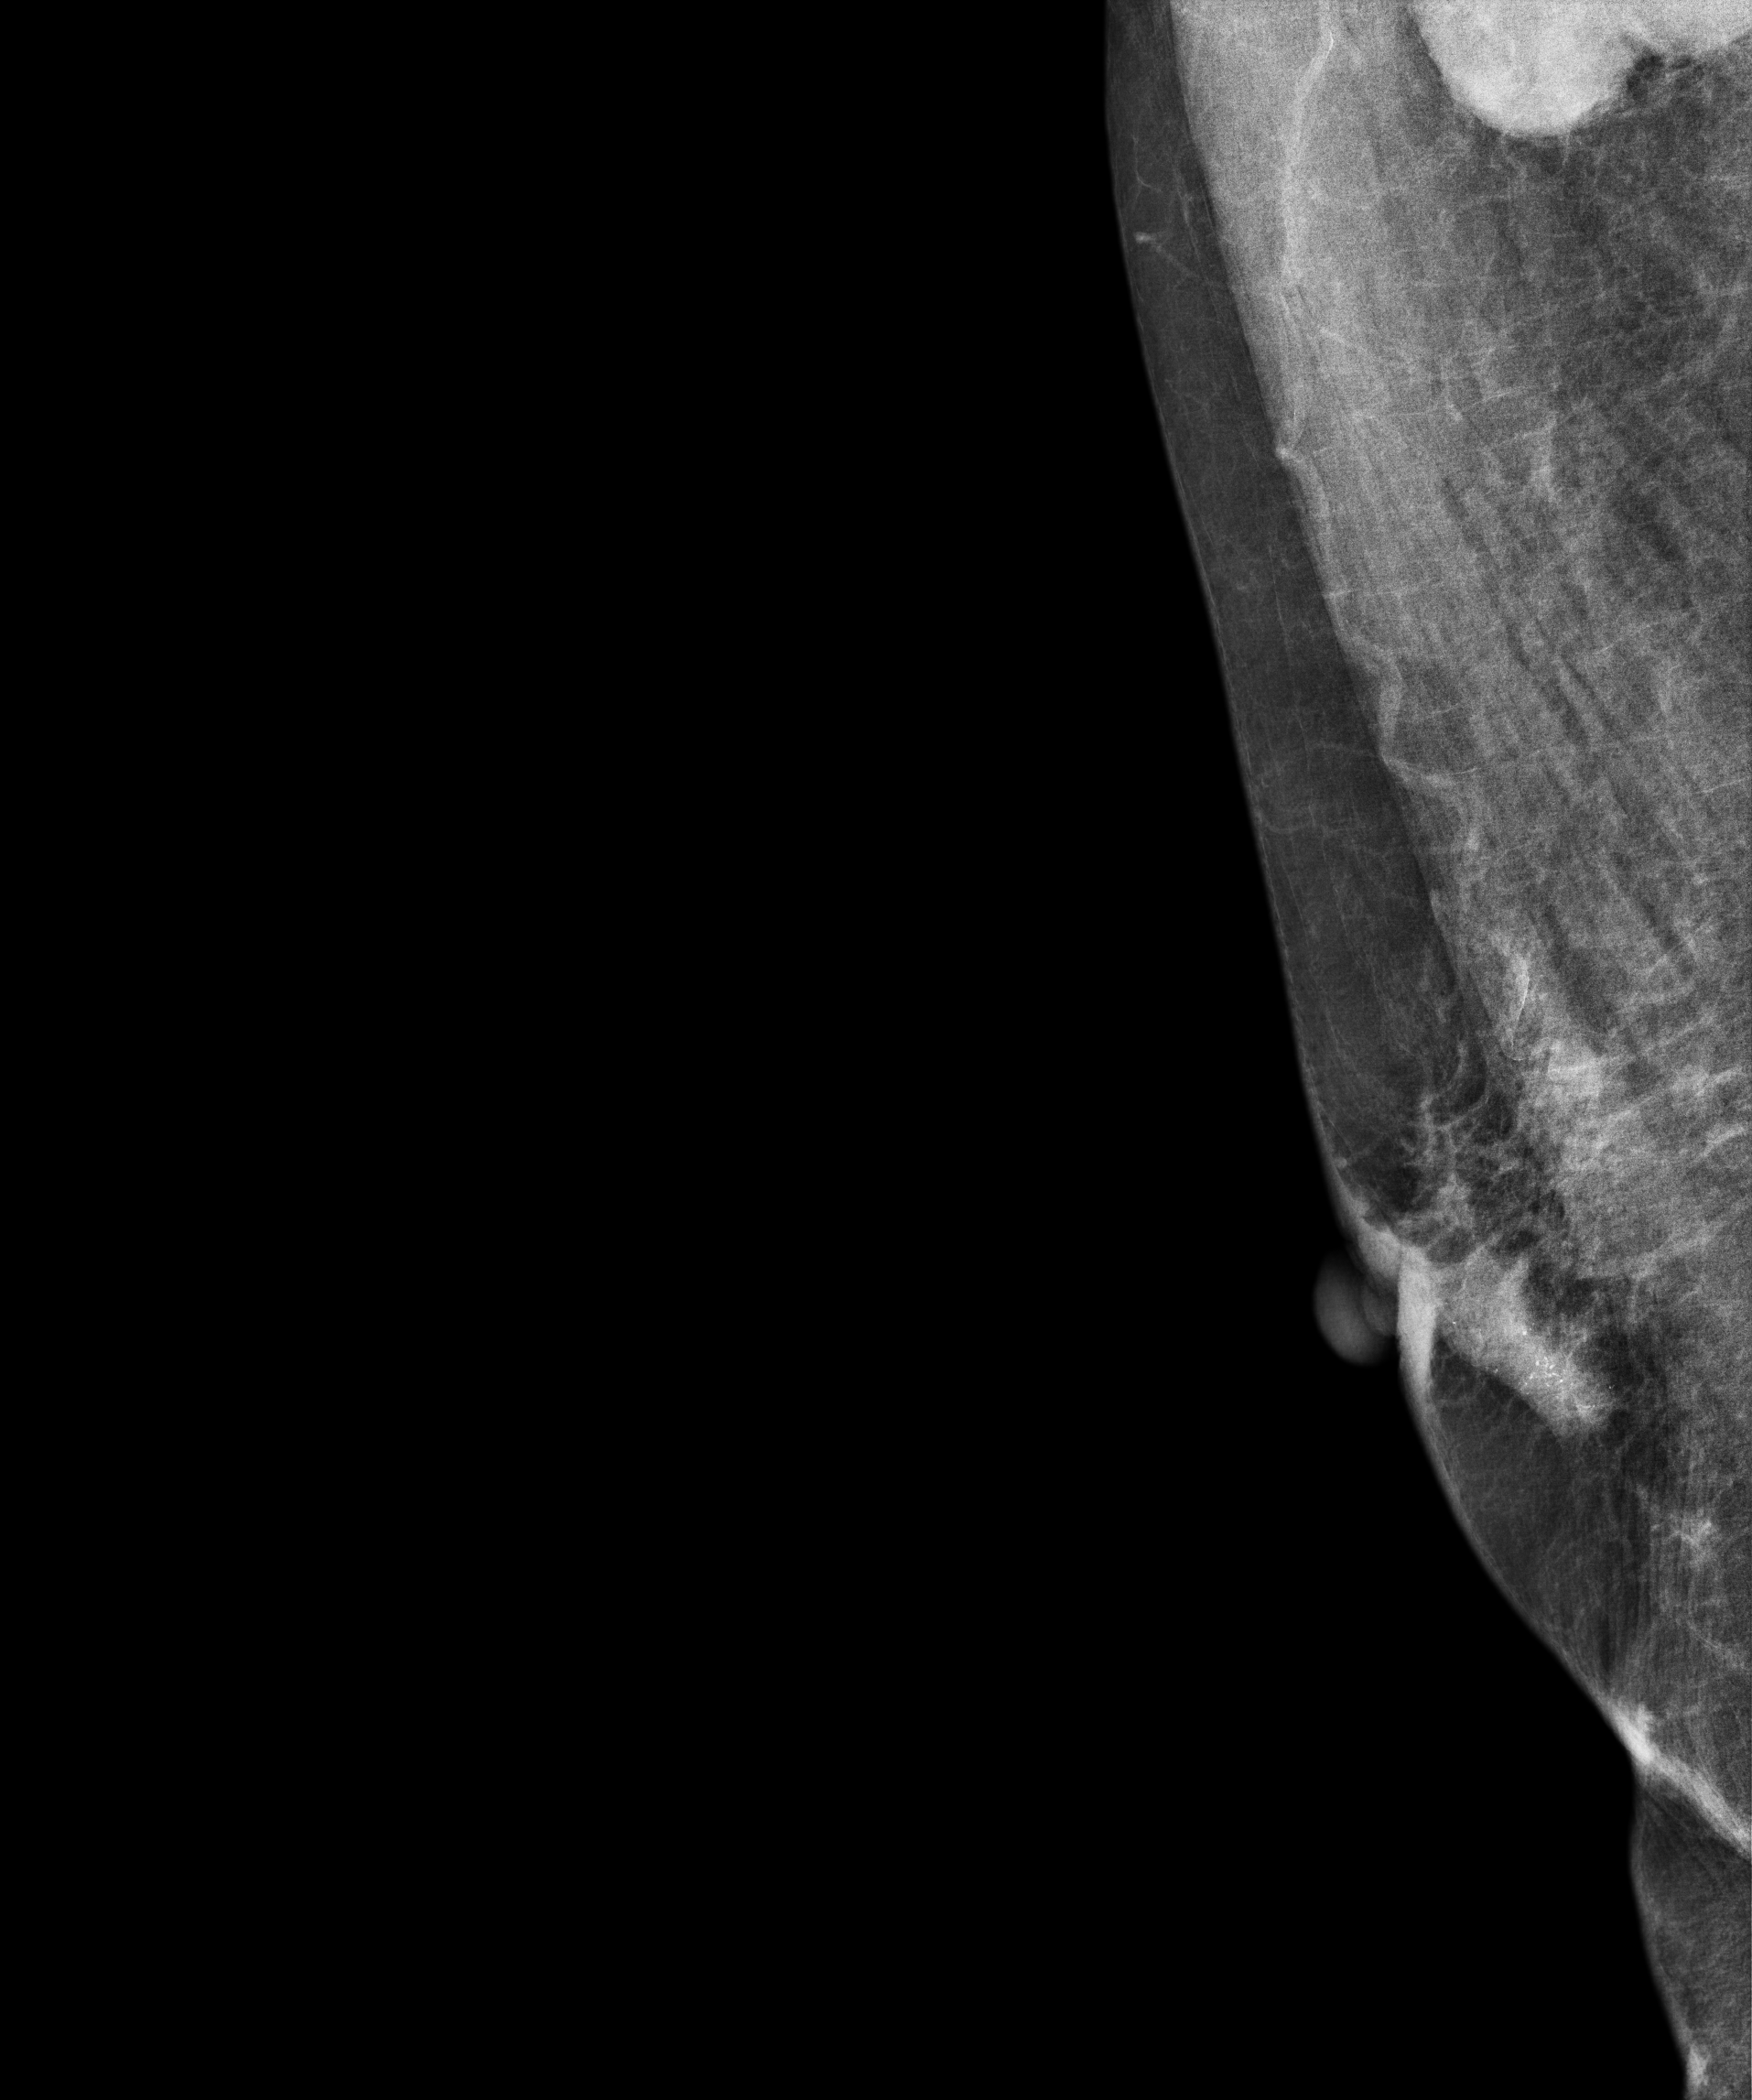
Mammogram, right breast, medio-lateral oblique view. Patient age 55.
This breast has calcifications, biopsy-proven malignant. Molecular subtype: luminal B.